Mammogram, right breast, CC view. 43-year-old patient.
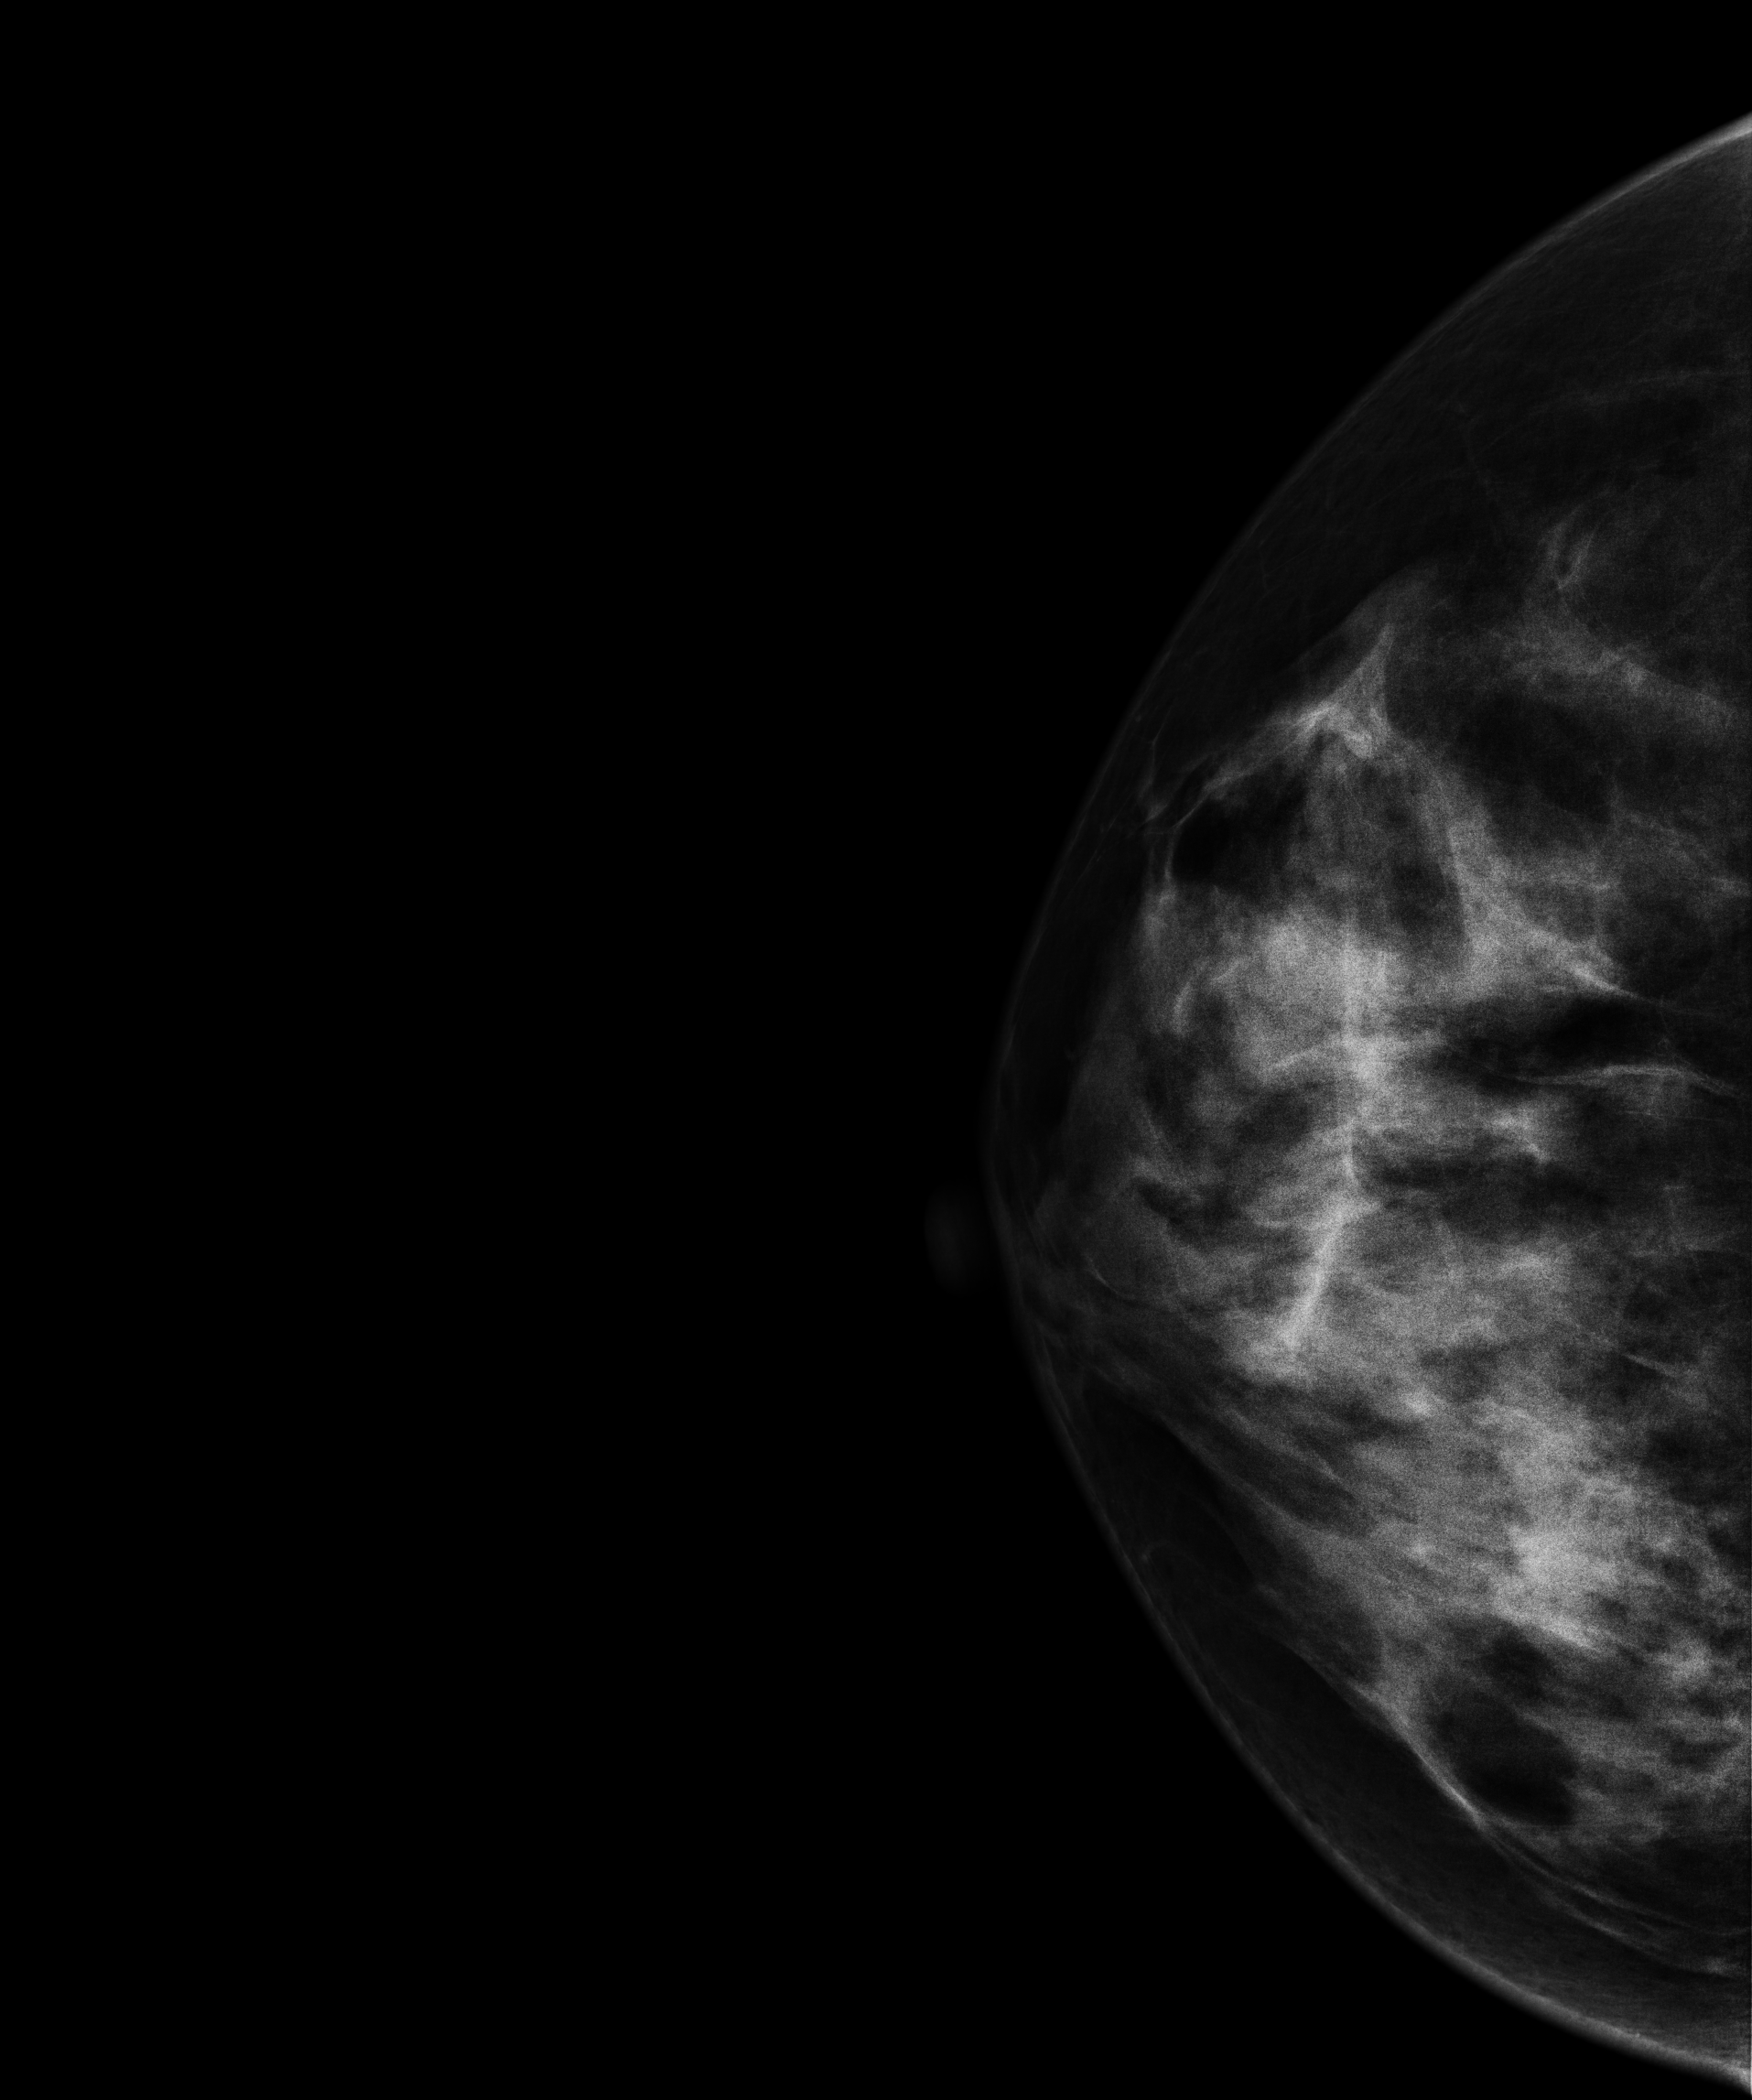
Contralateral breast — no documented abnormality on this side.